Cranio-caudal mammogram of the right breast. 40-year-old patient.
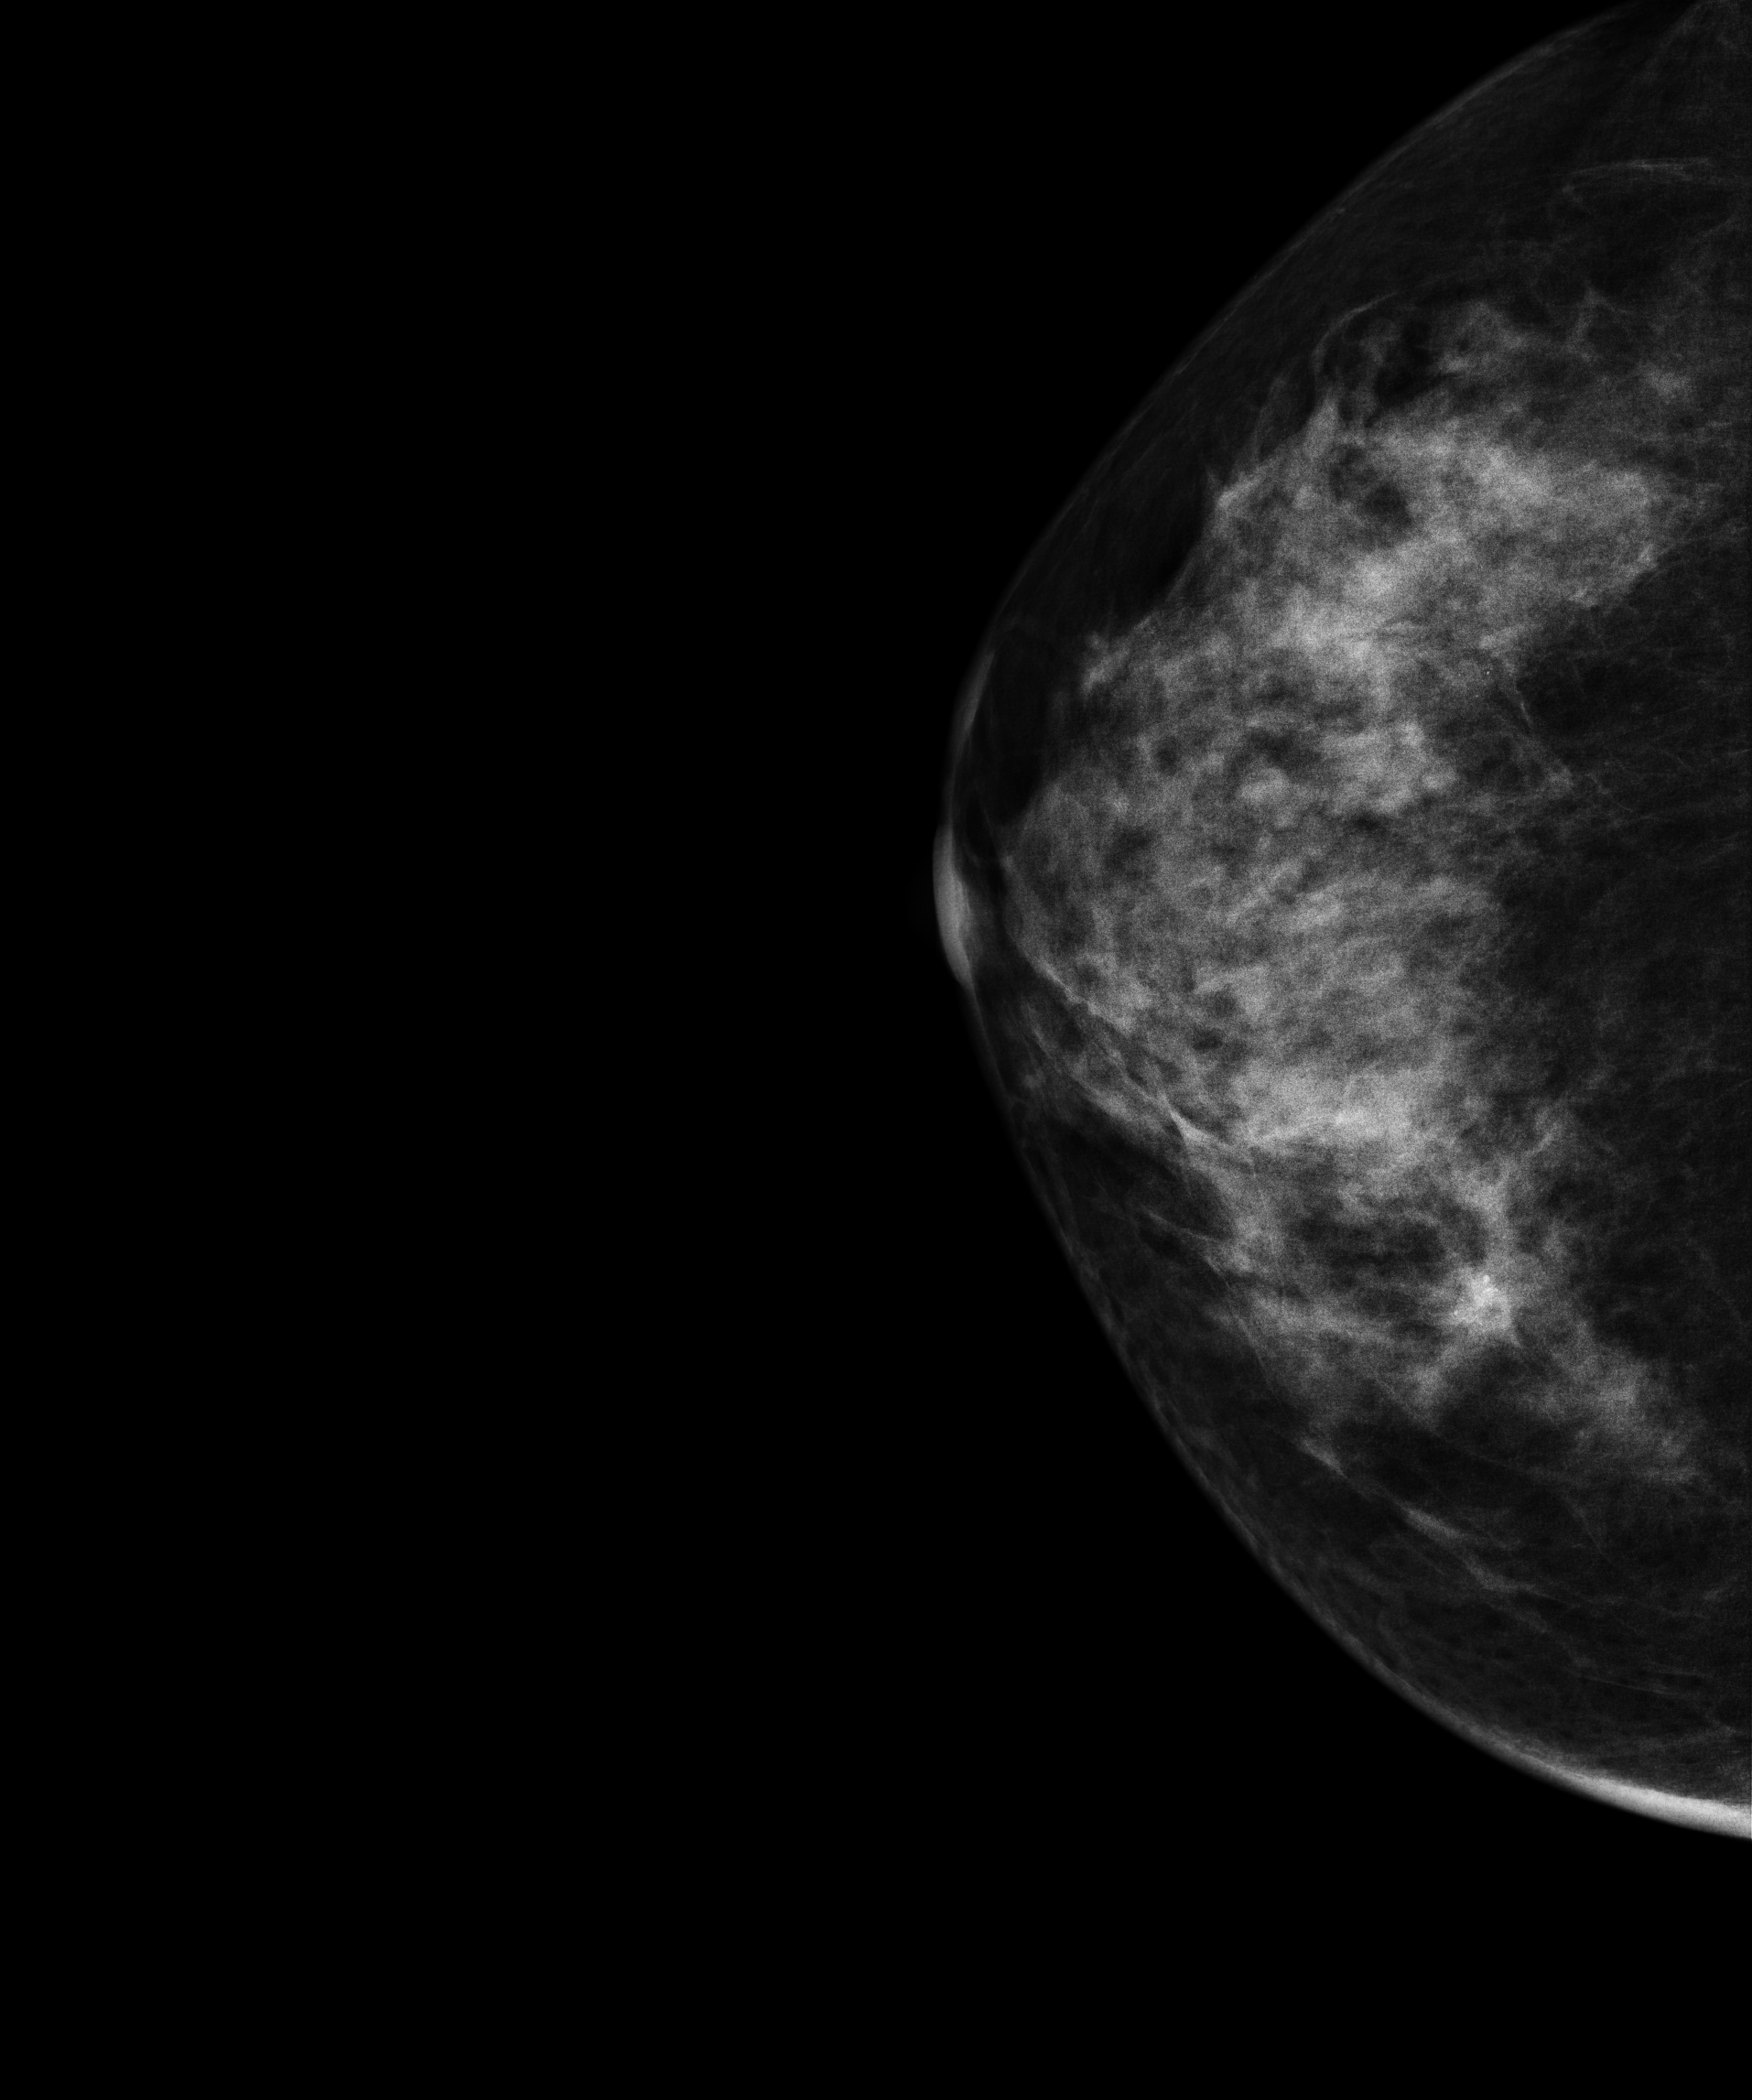
This breast has calcifications, biopsy-proven malignant.